Medio-lateral oblique mammogram of the right breast. 42-year-old patient.
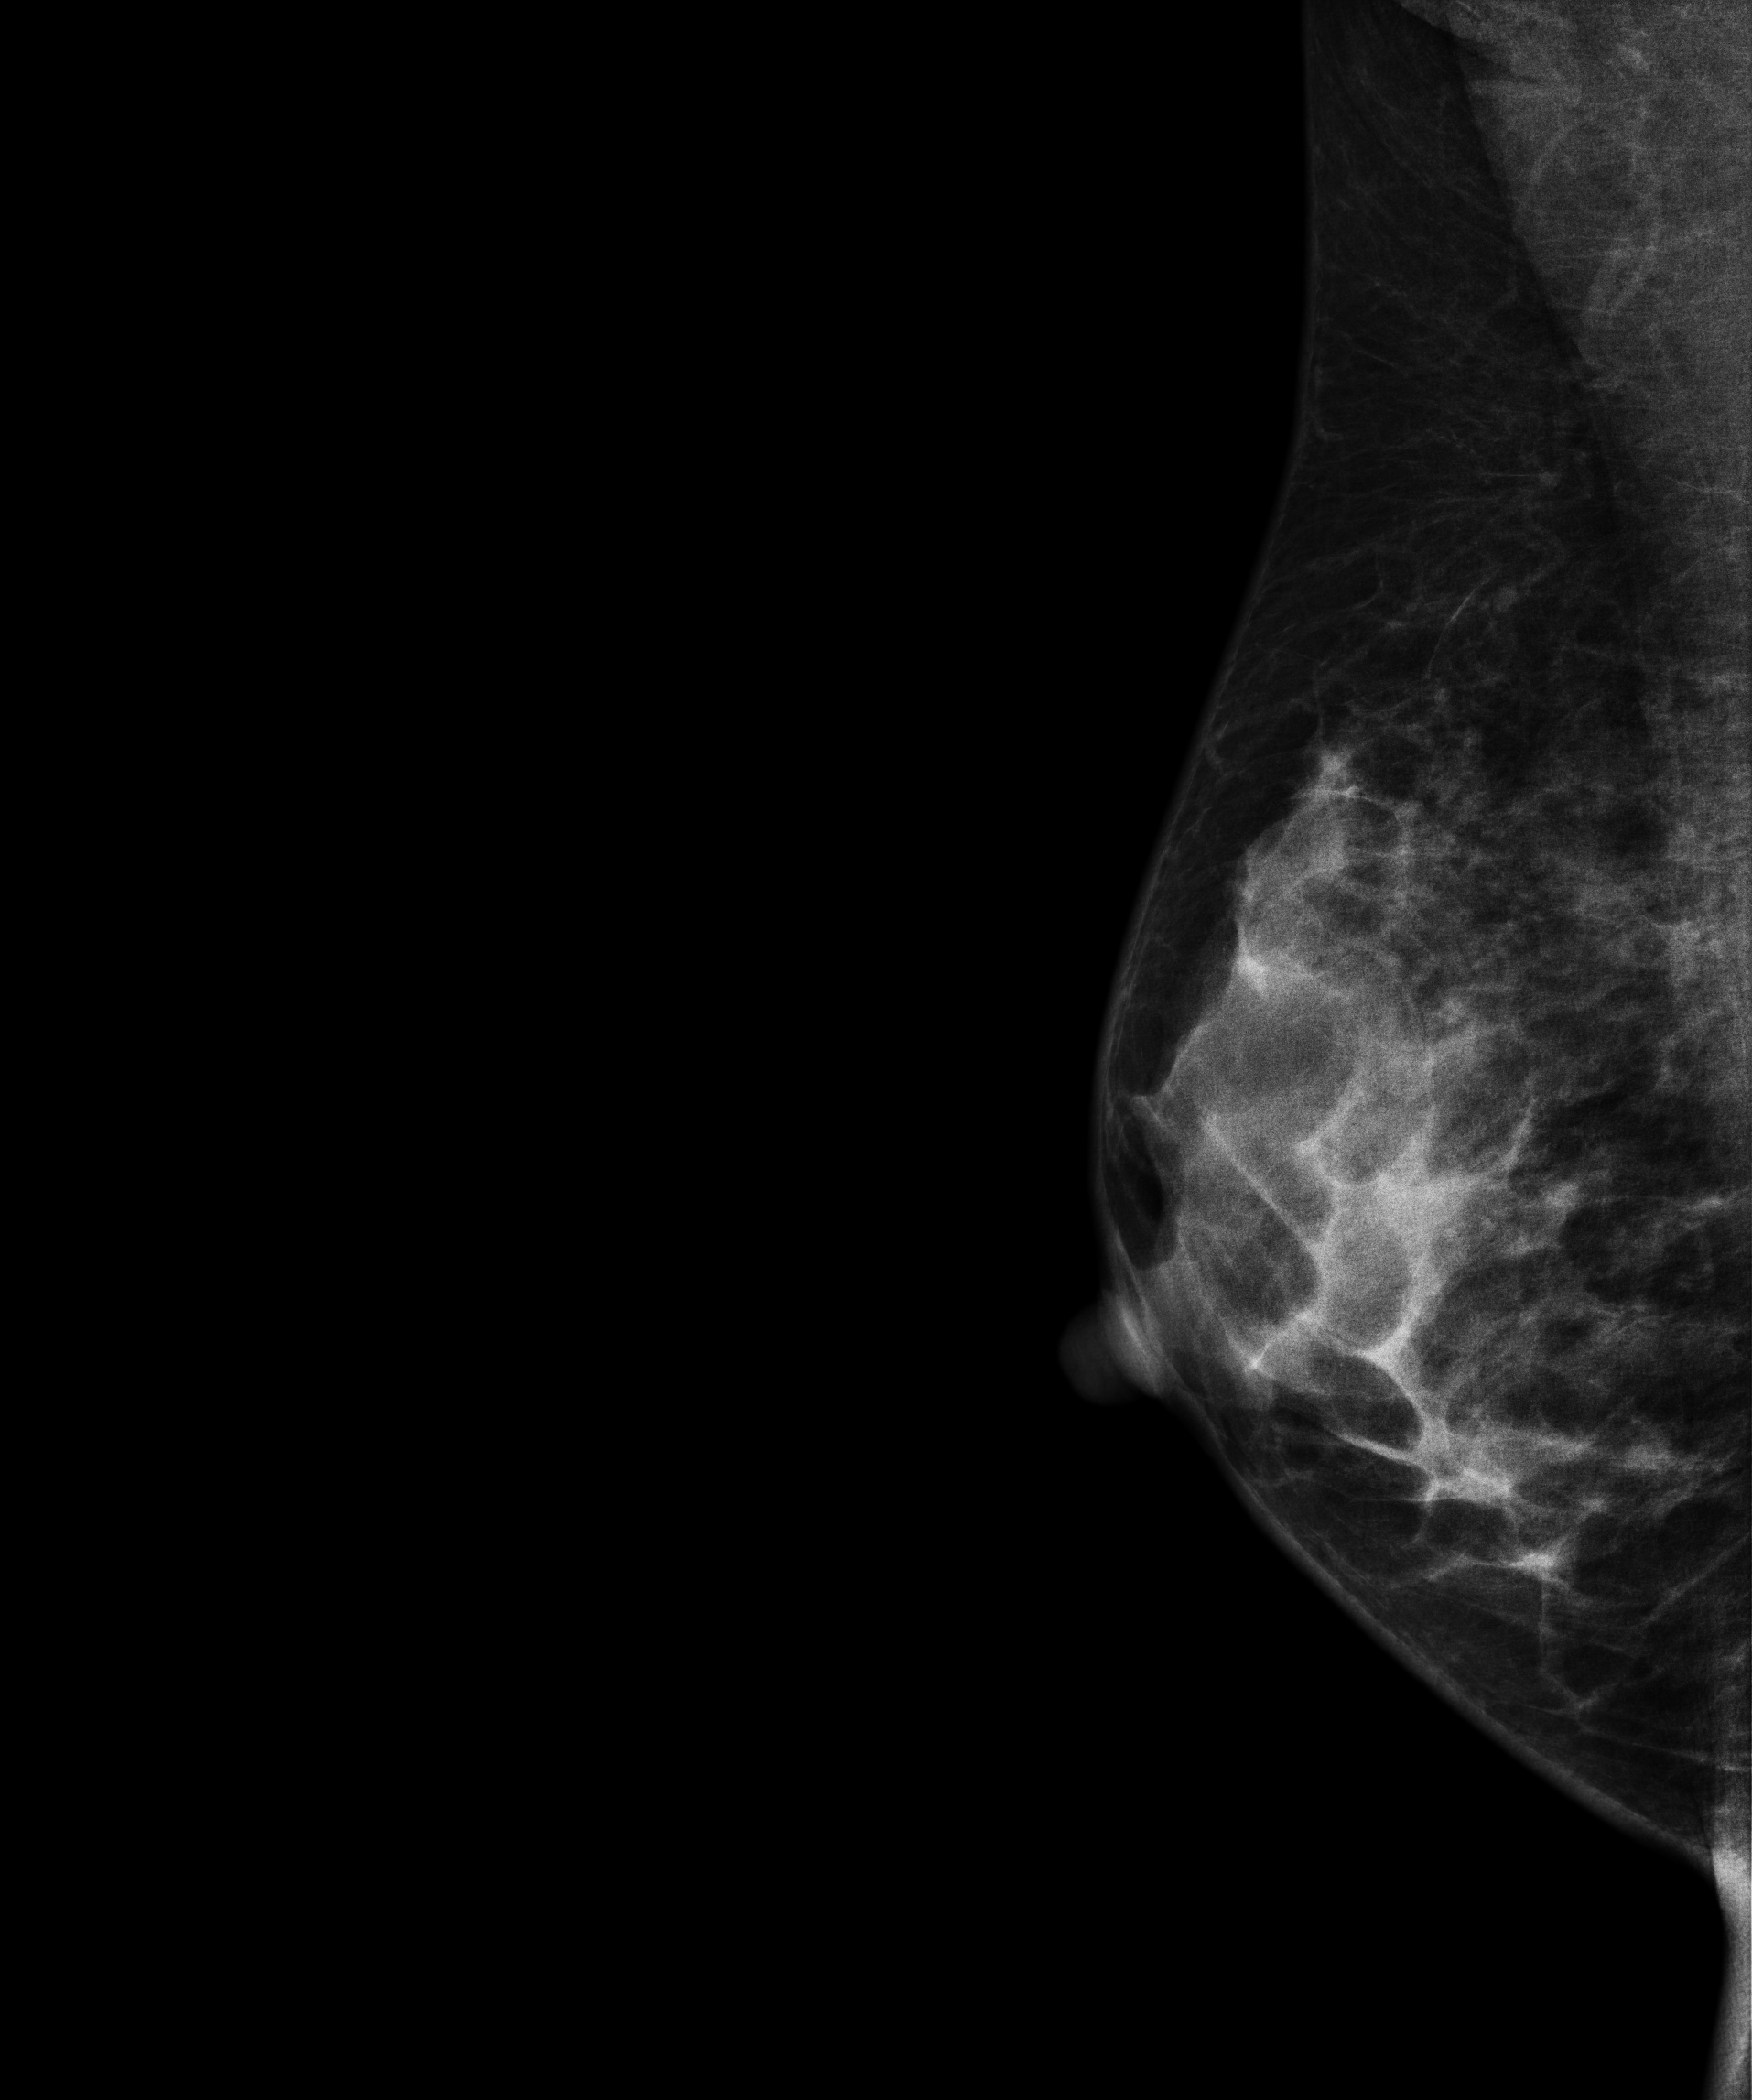
Contralateral breast — no documented abnormality on this side.